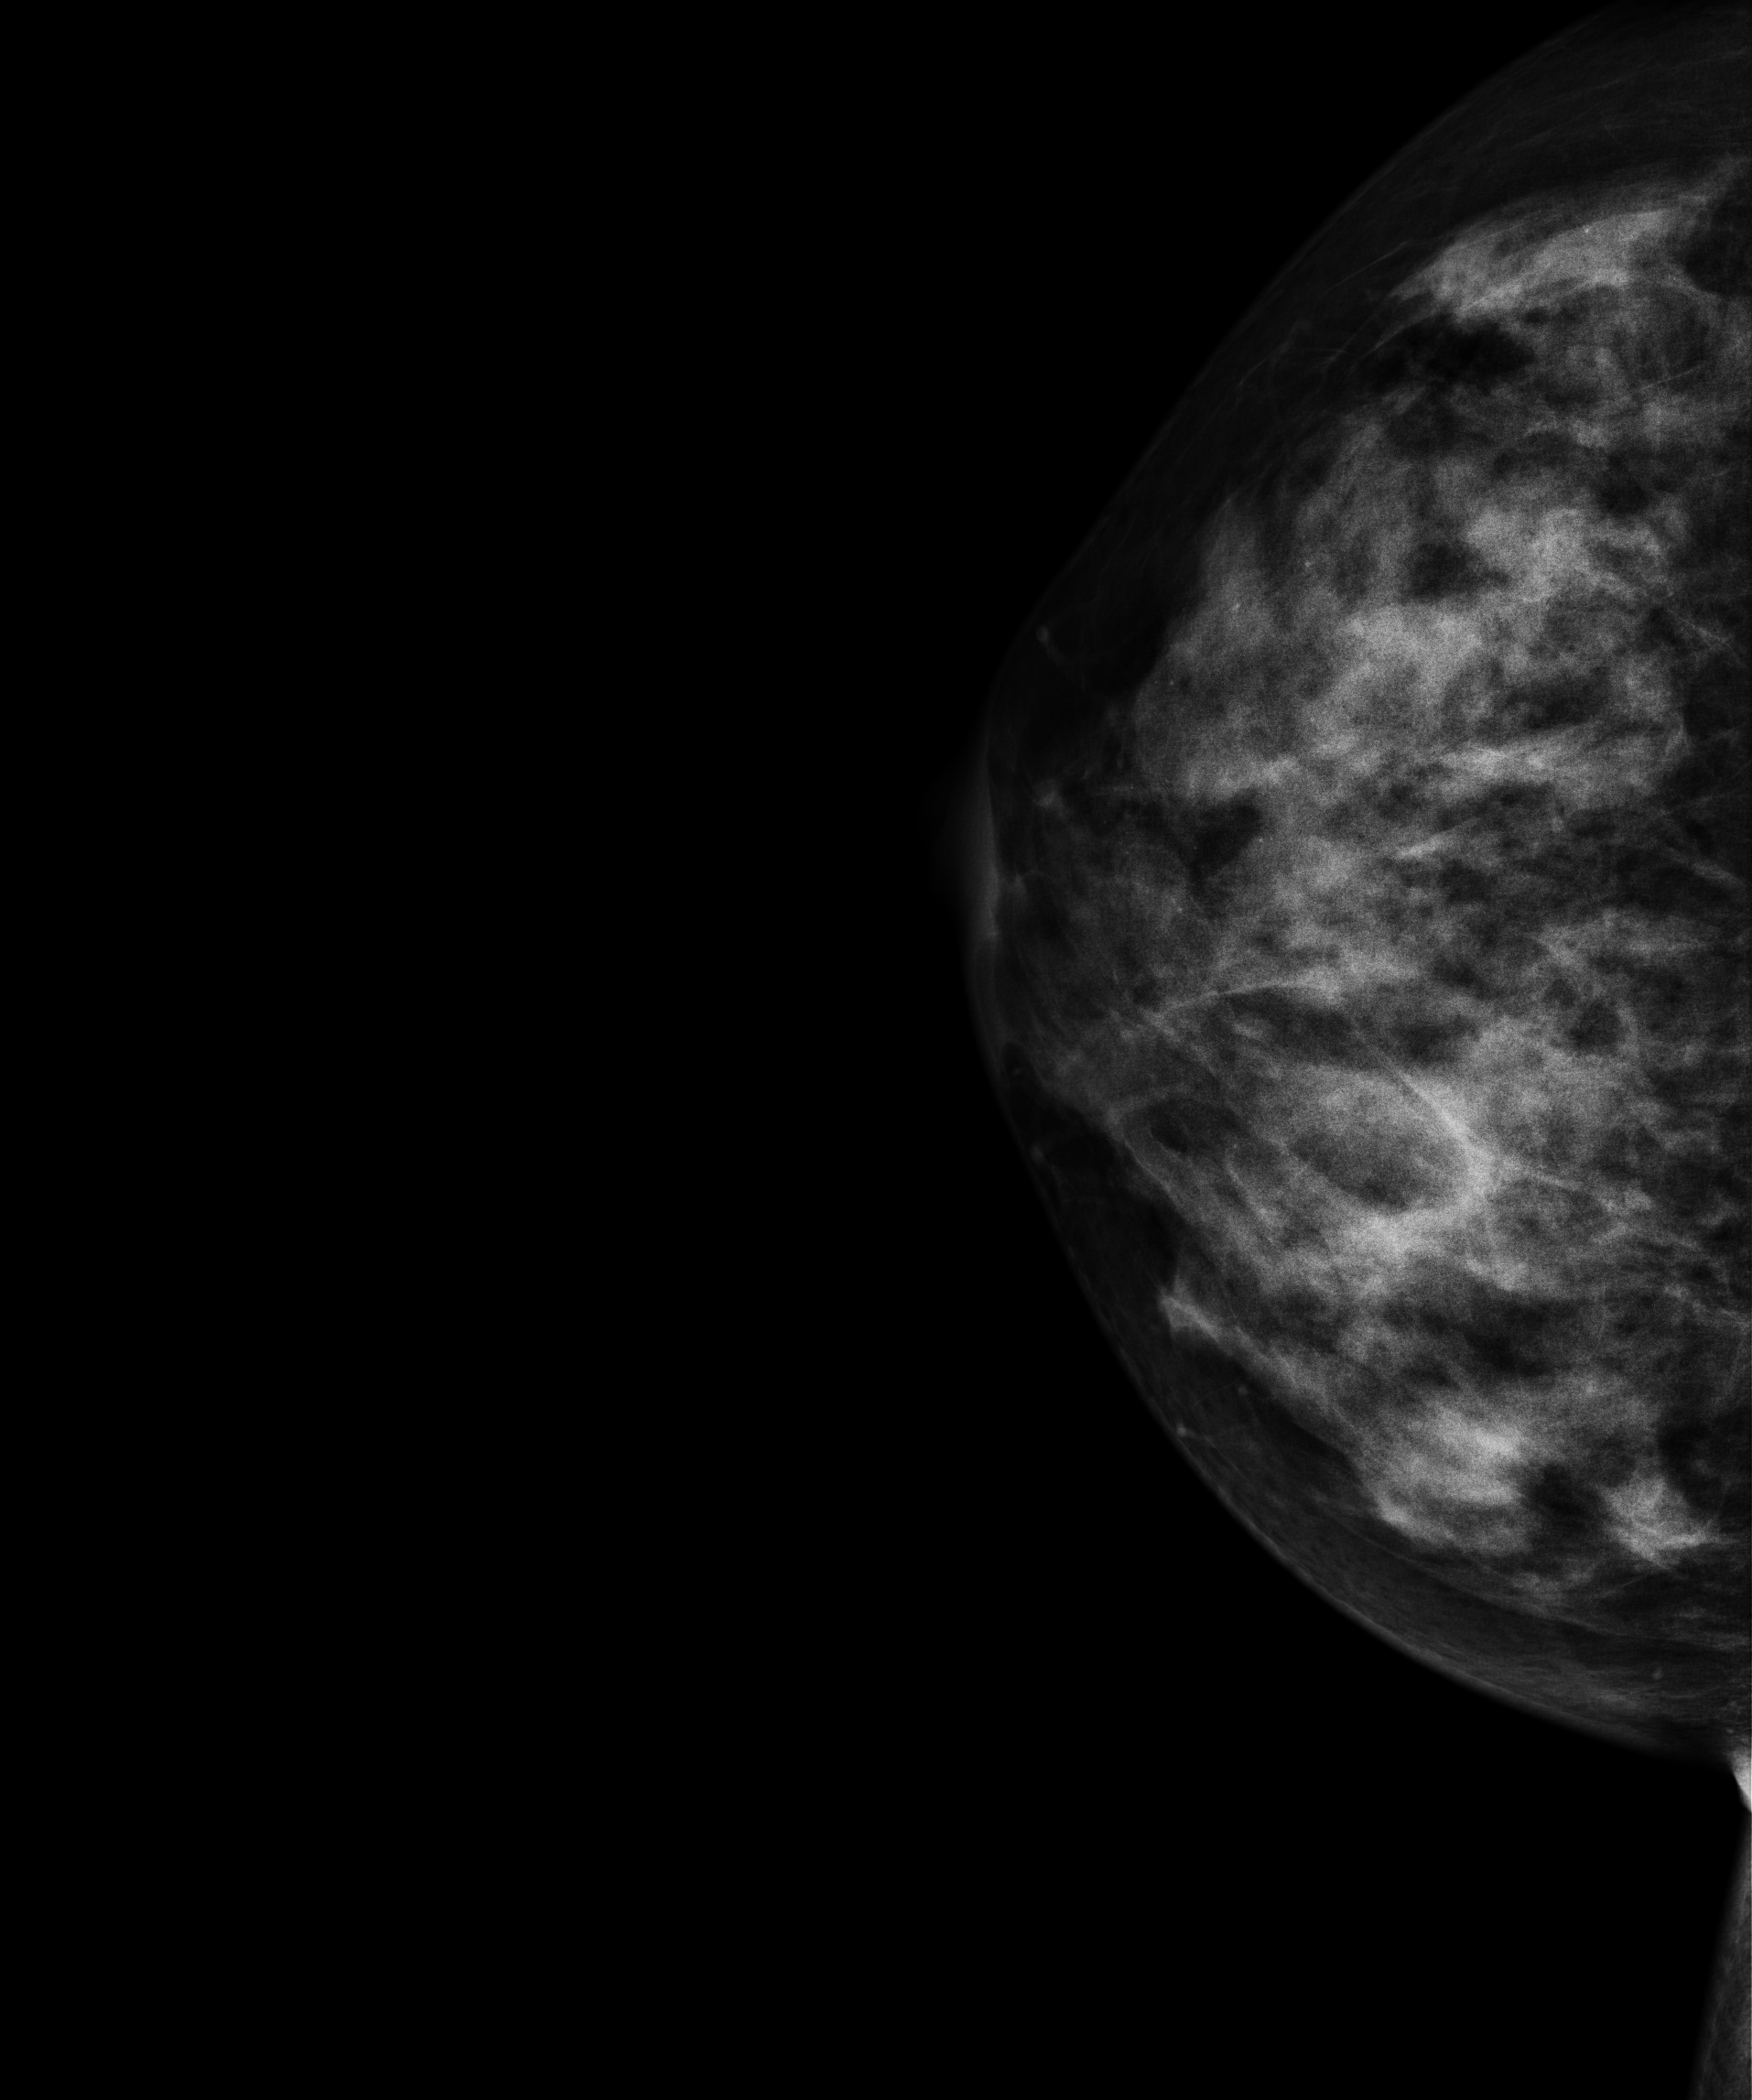
Right-breast mammogram, CC. 47-year-old patient.
This breast has a mass and calcifications, biopsy-proven malignant. Molecular subtype: luminal B.